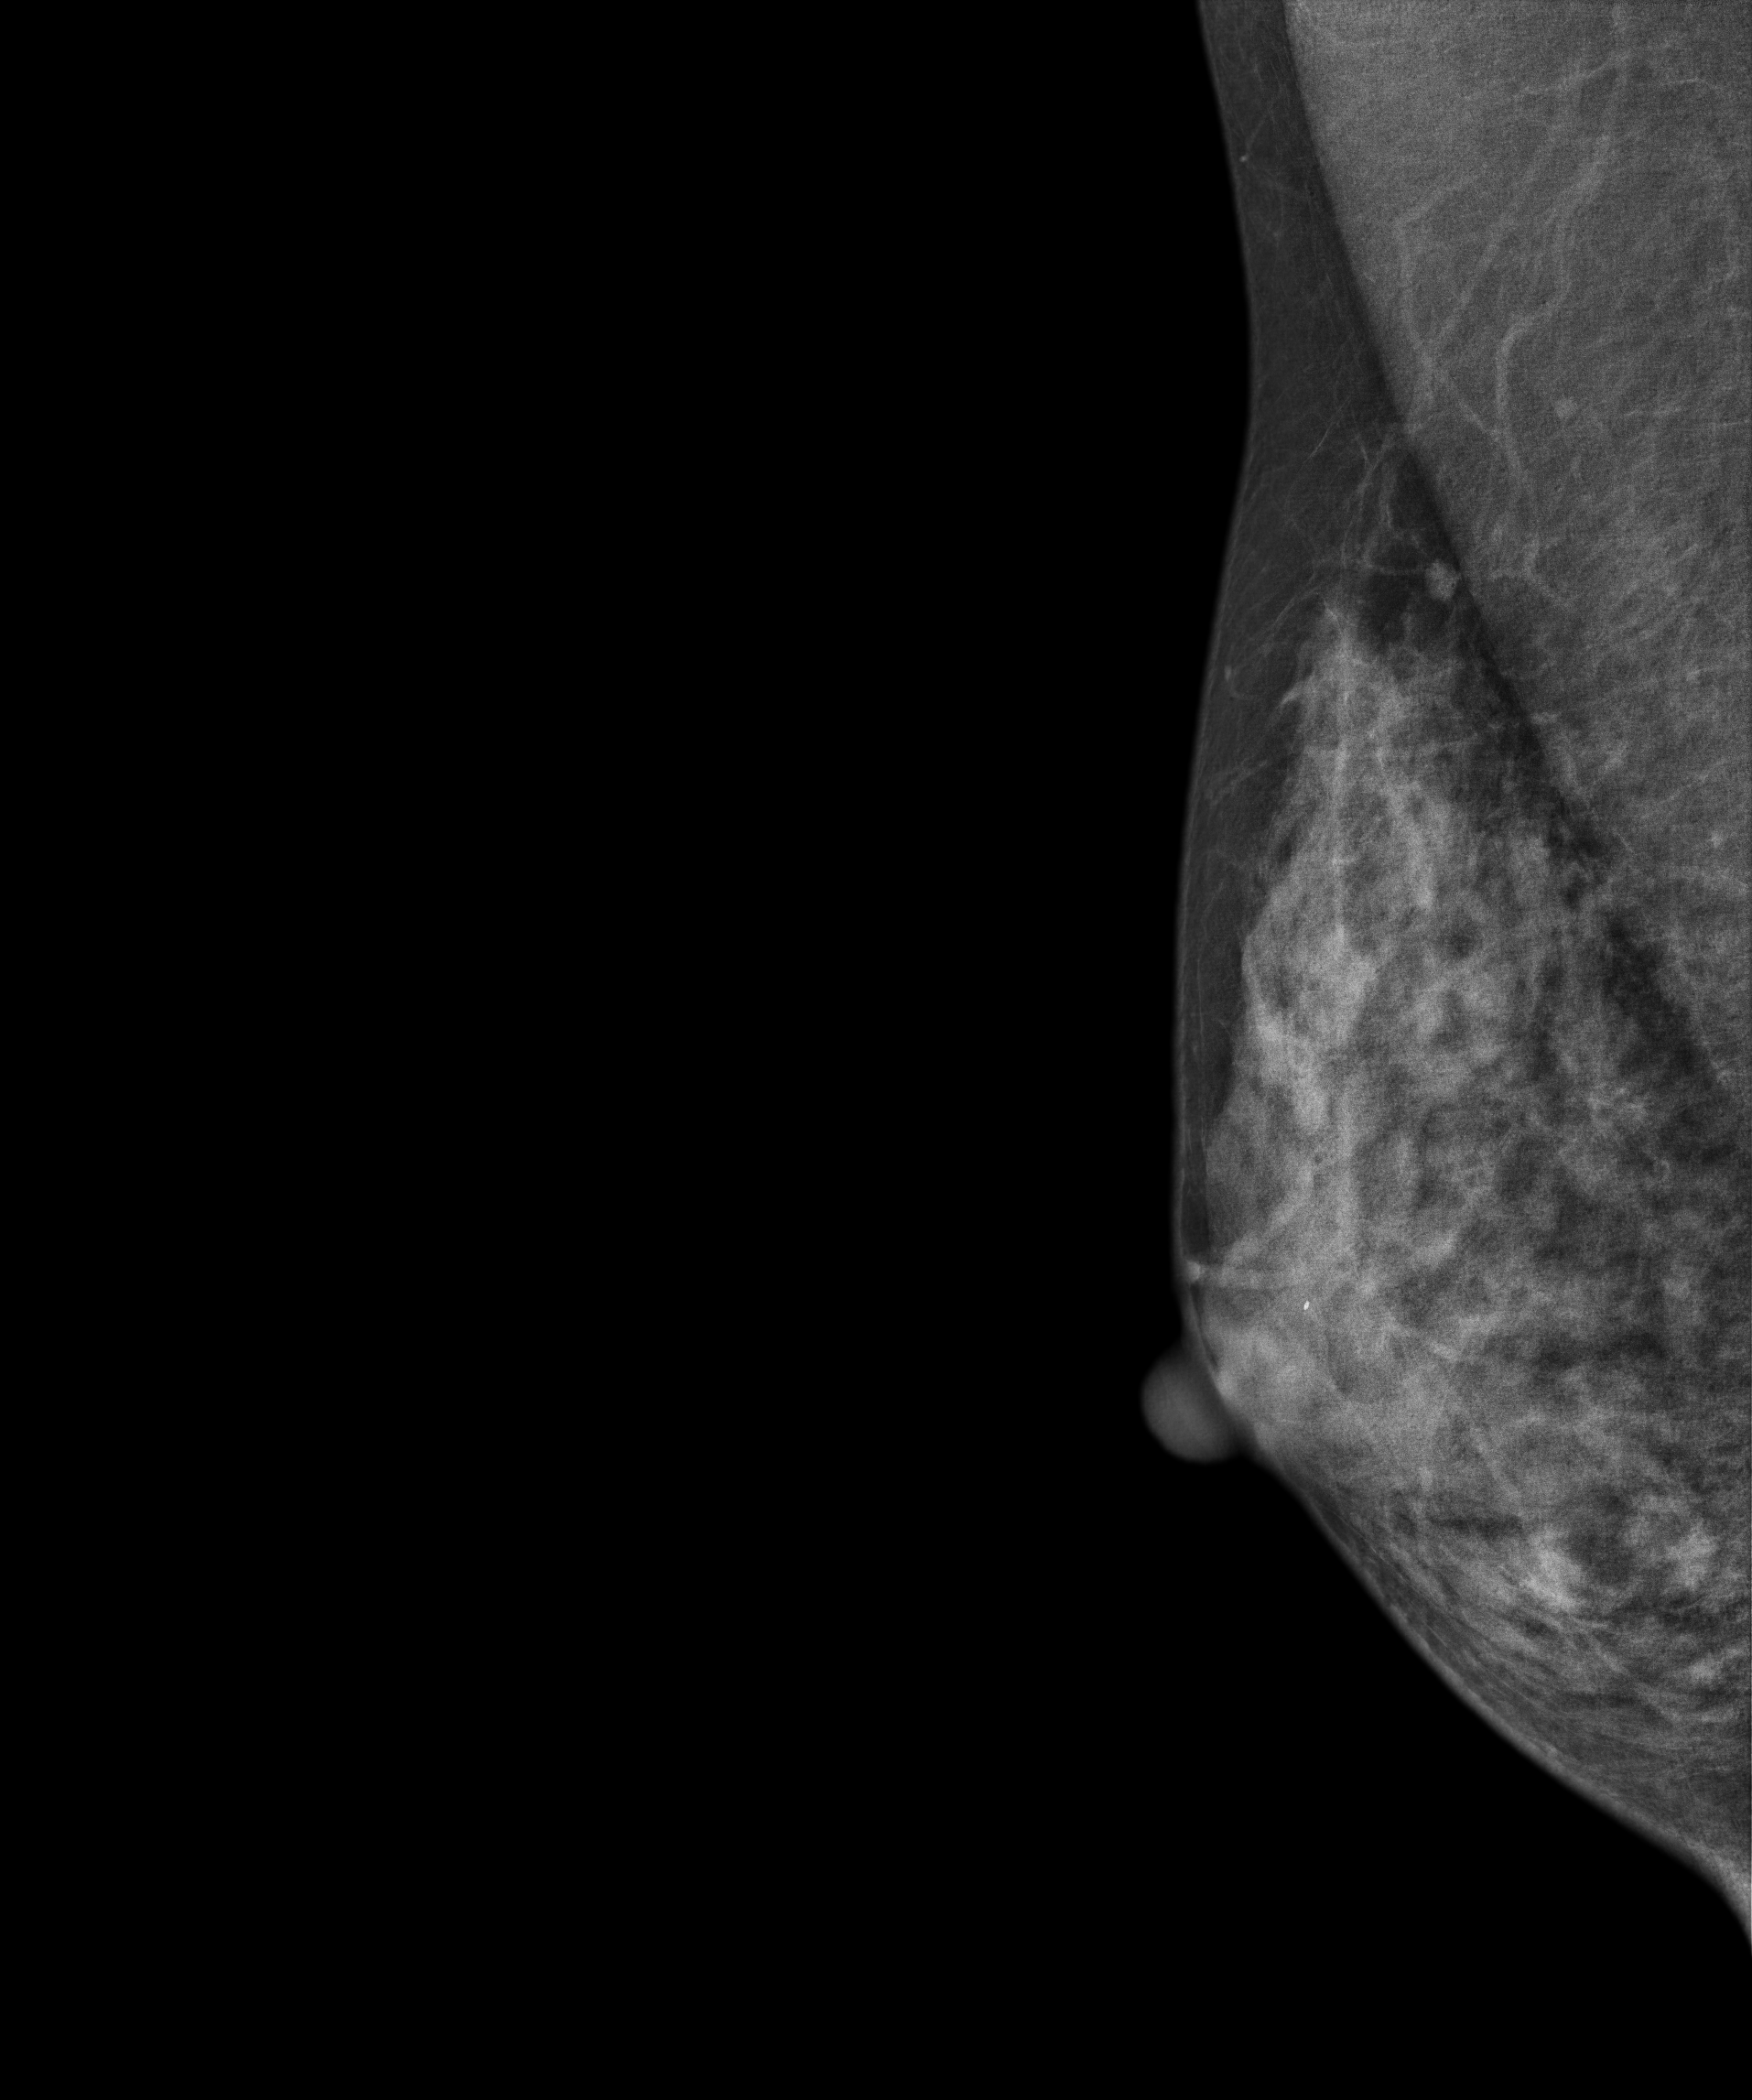
Digital mammography. Right breast, cranio-caudal projection. 41 y/o patient.
Contralateral breast — no documented abnormality on this side.